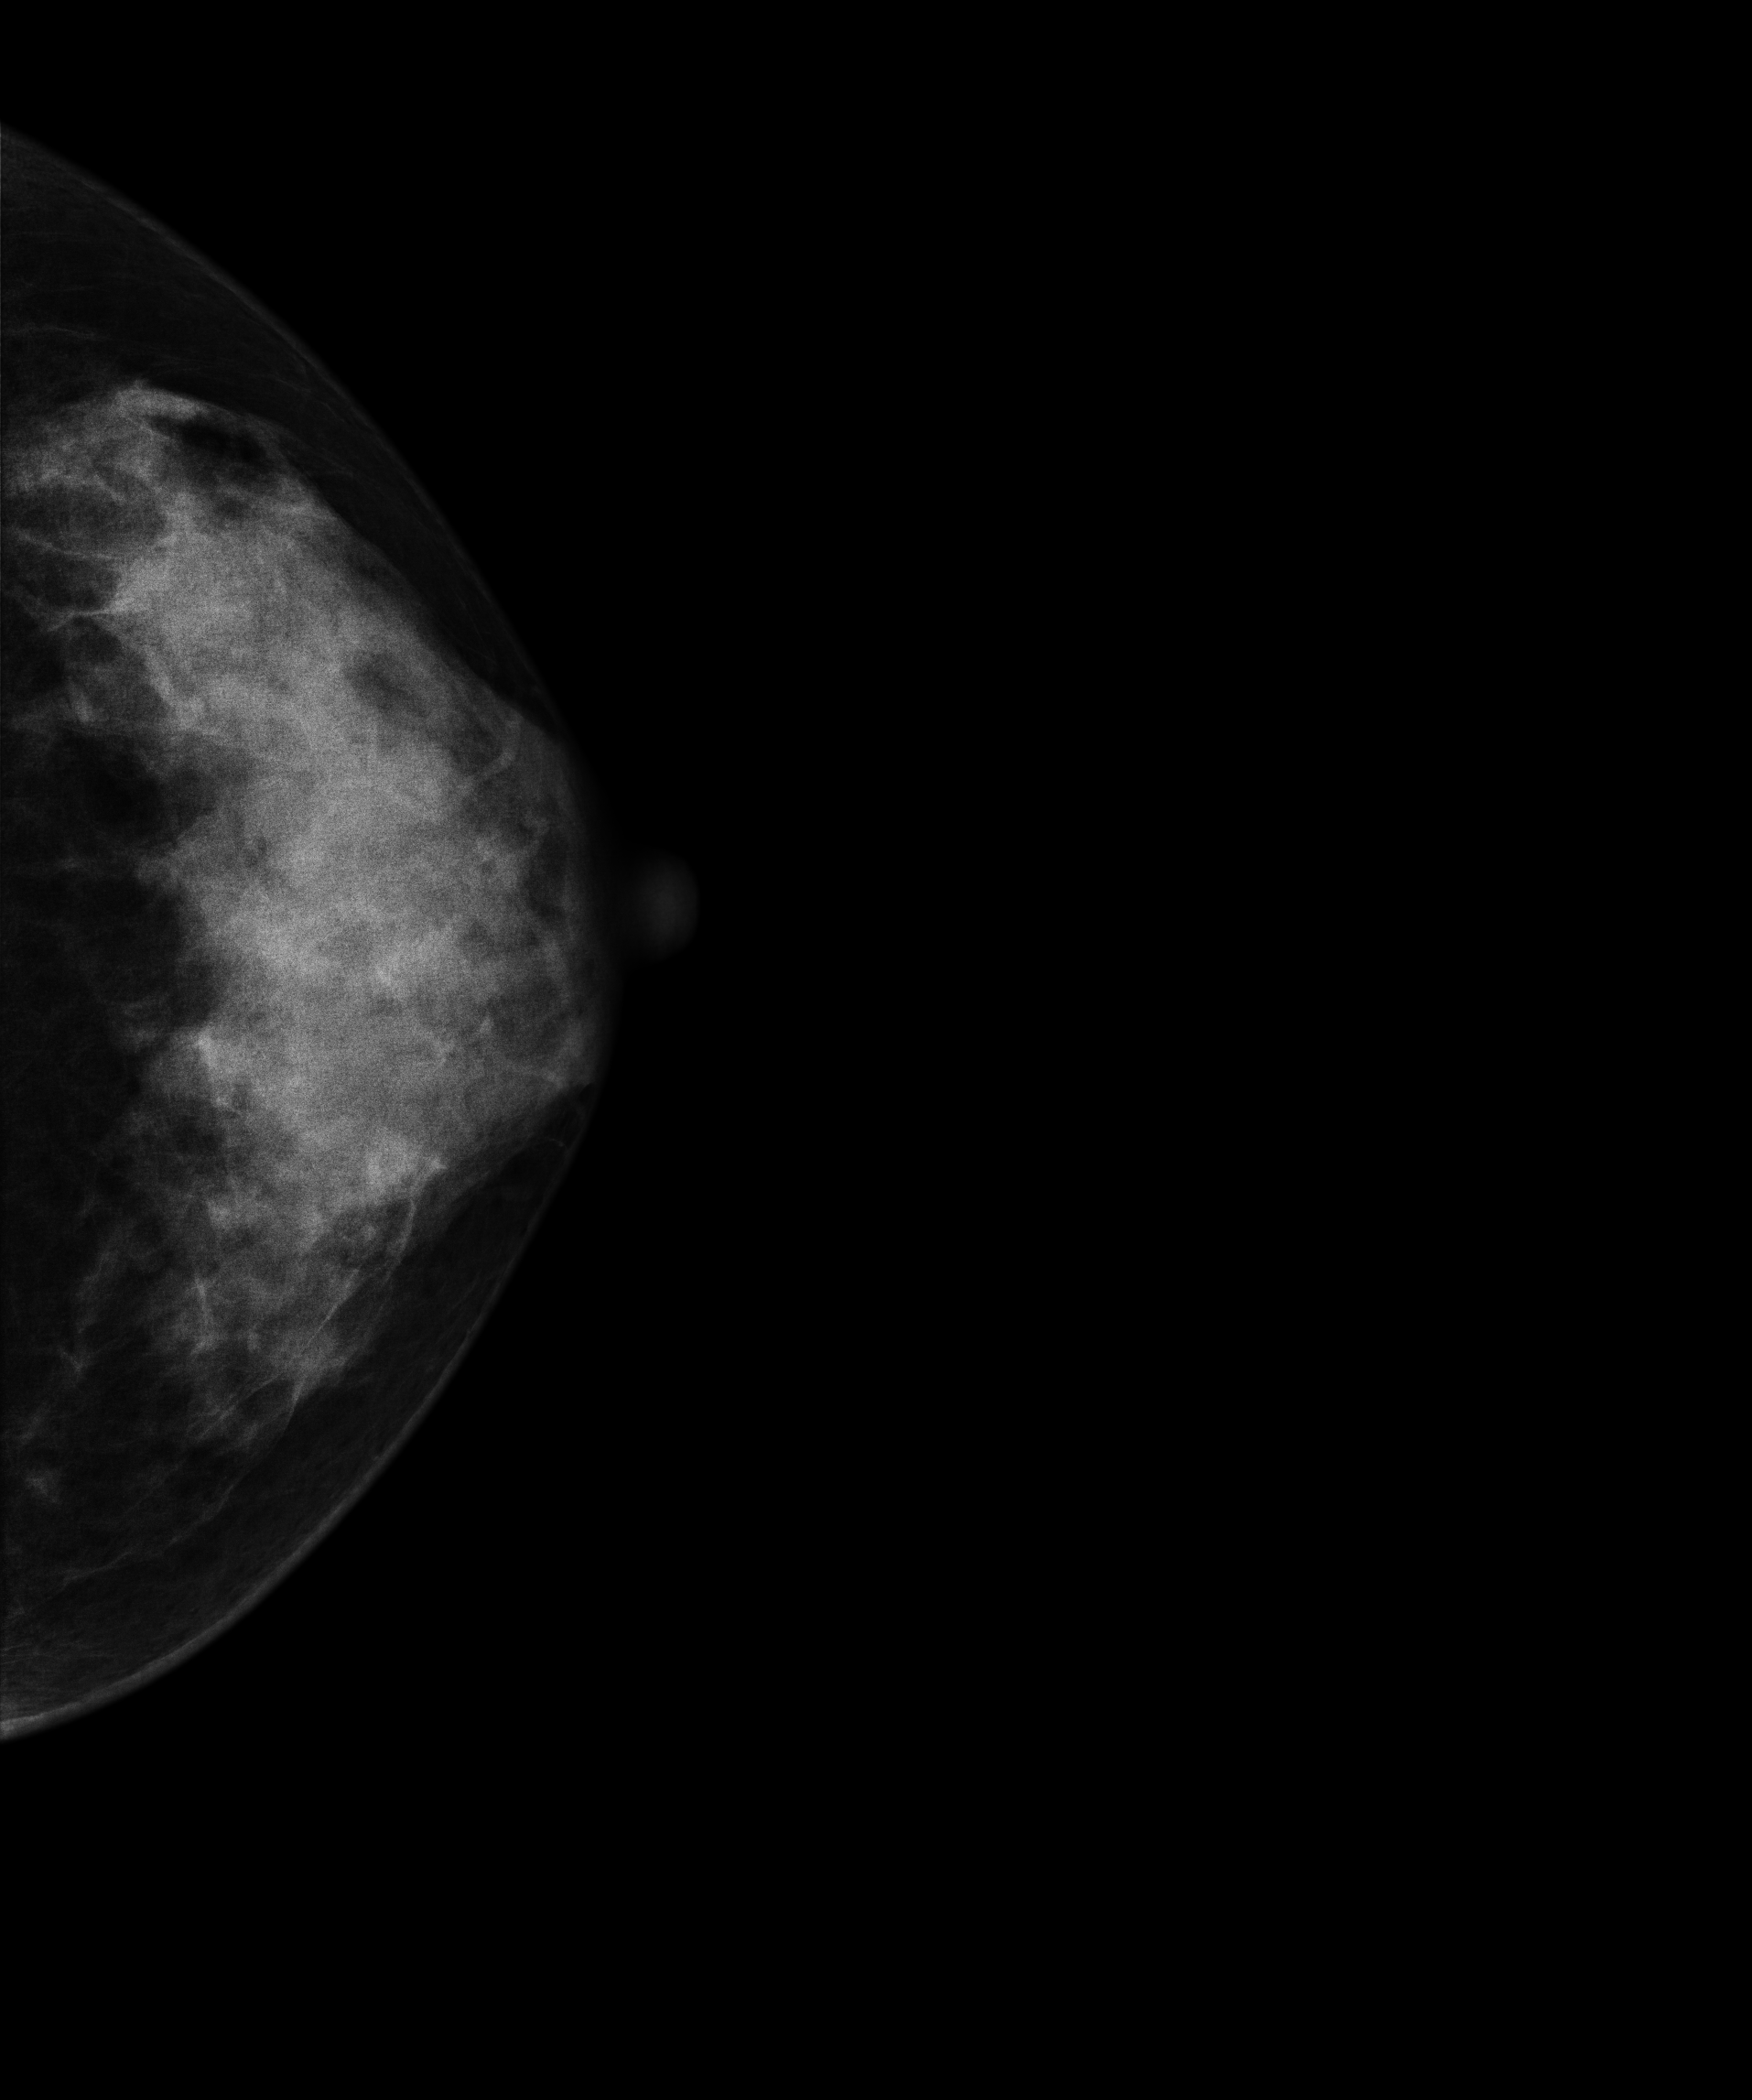
Mammogram — left CC. 47 y/o patient.
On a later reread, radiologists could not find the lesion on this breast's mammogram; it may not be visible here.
This breast has a mass, histologically confirmed benign.